Digital mammography. Left breast, cranio-caudal projection. 53 y/o patient.
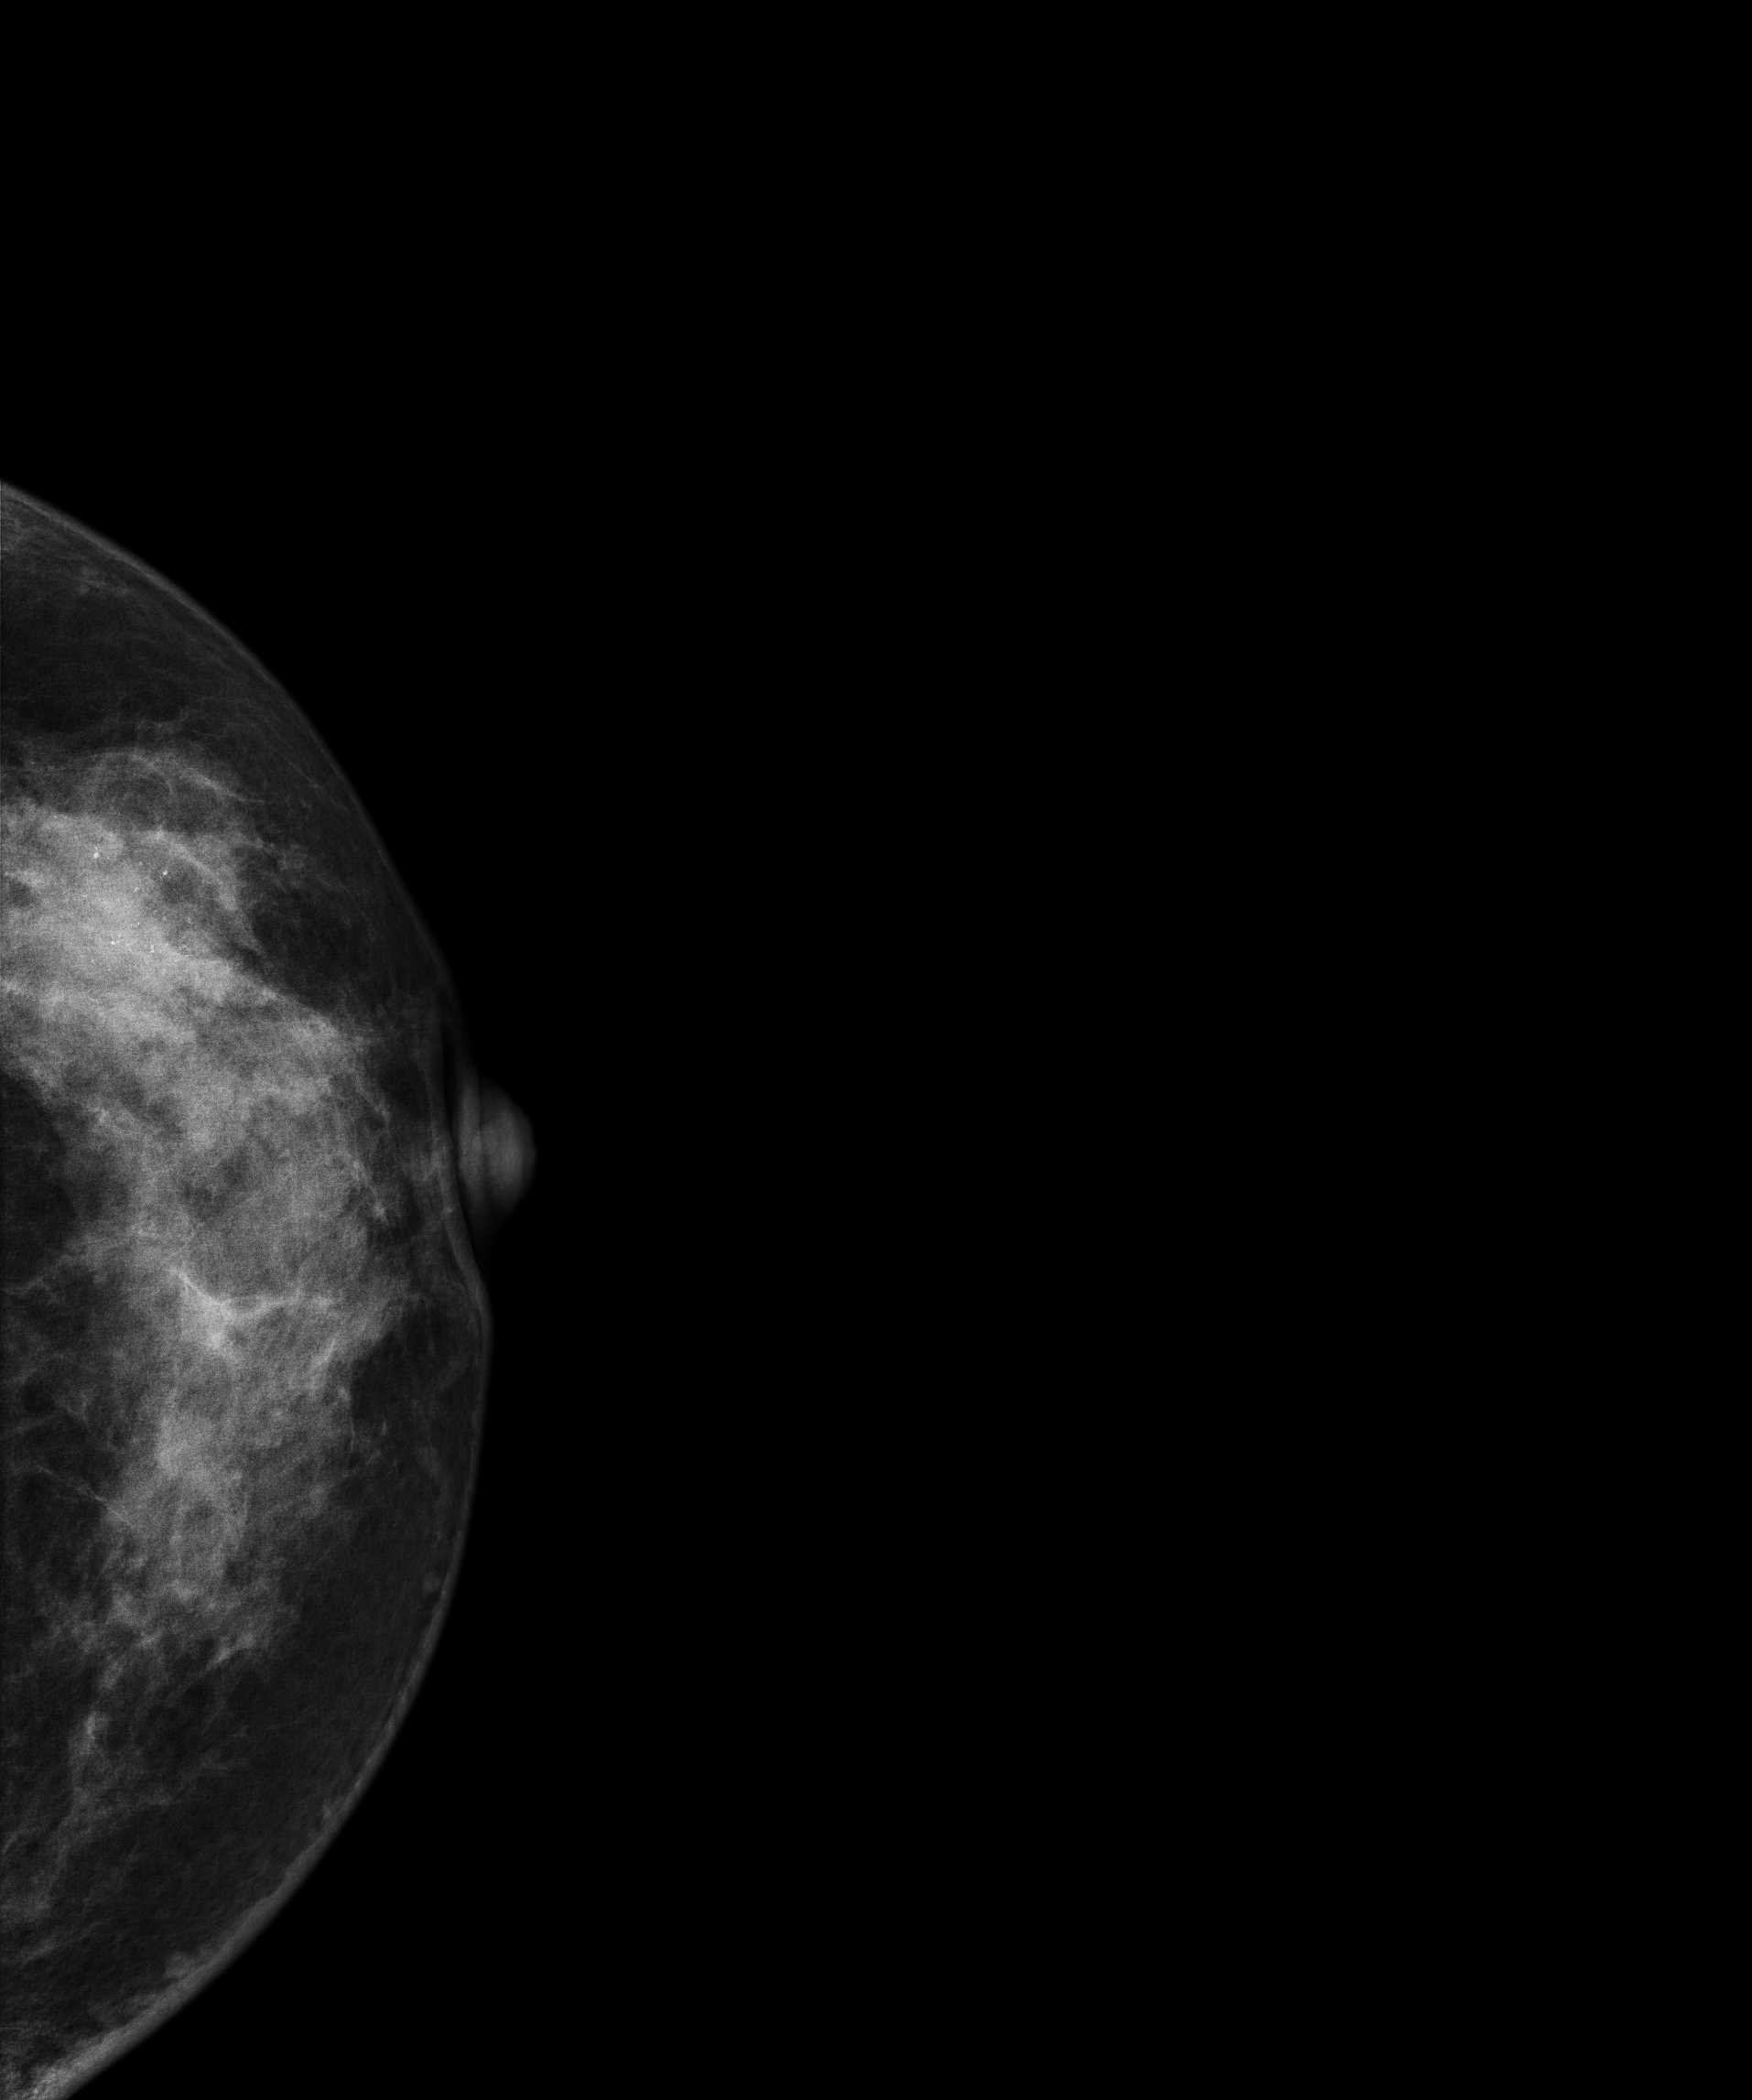
This breast has a mass and calcifications, biopsy-confirmed malignant.